Mammogram, left breast, CC view. Patient age 34.
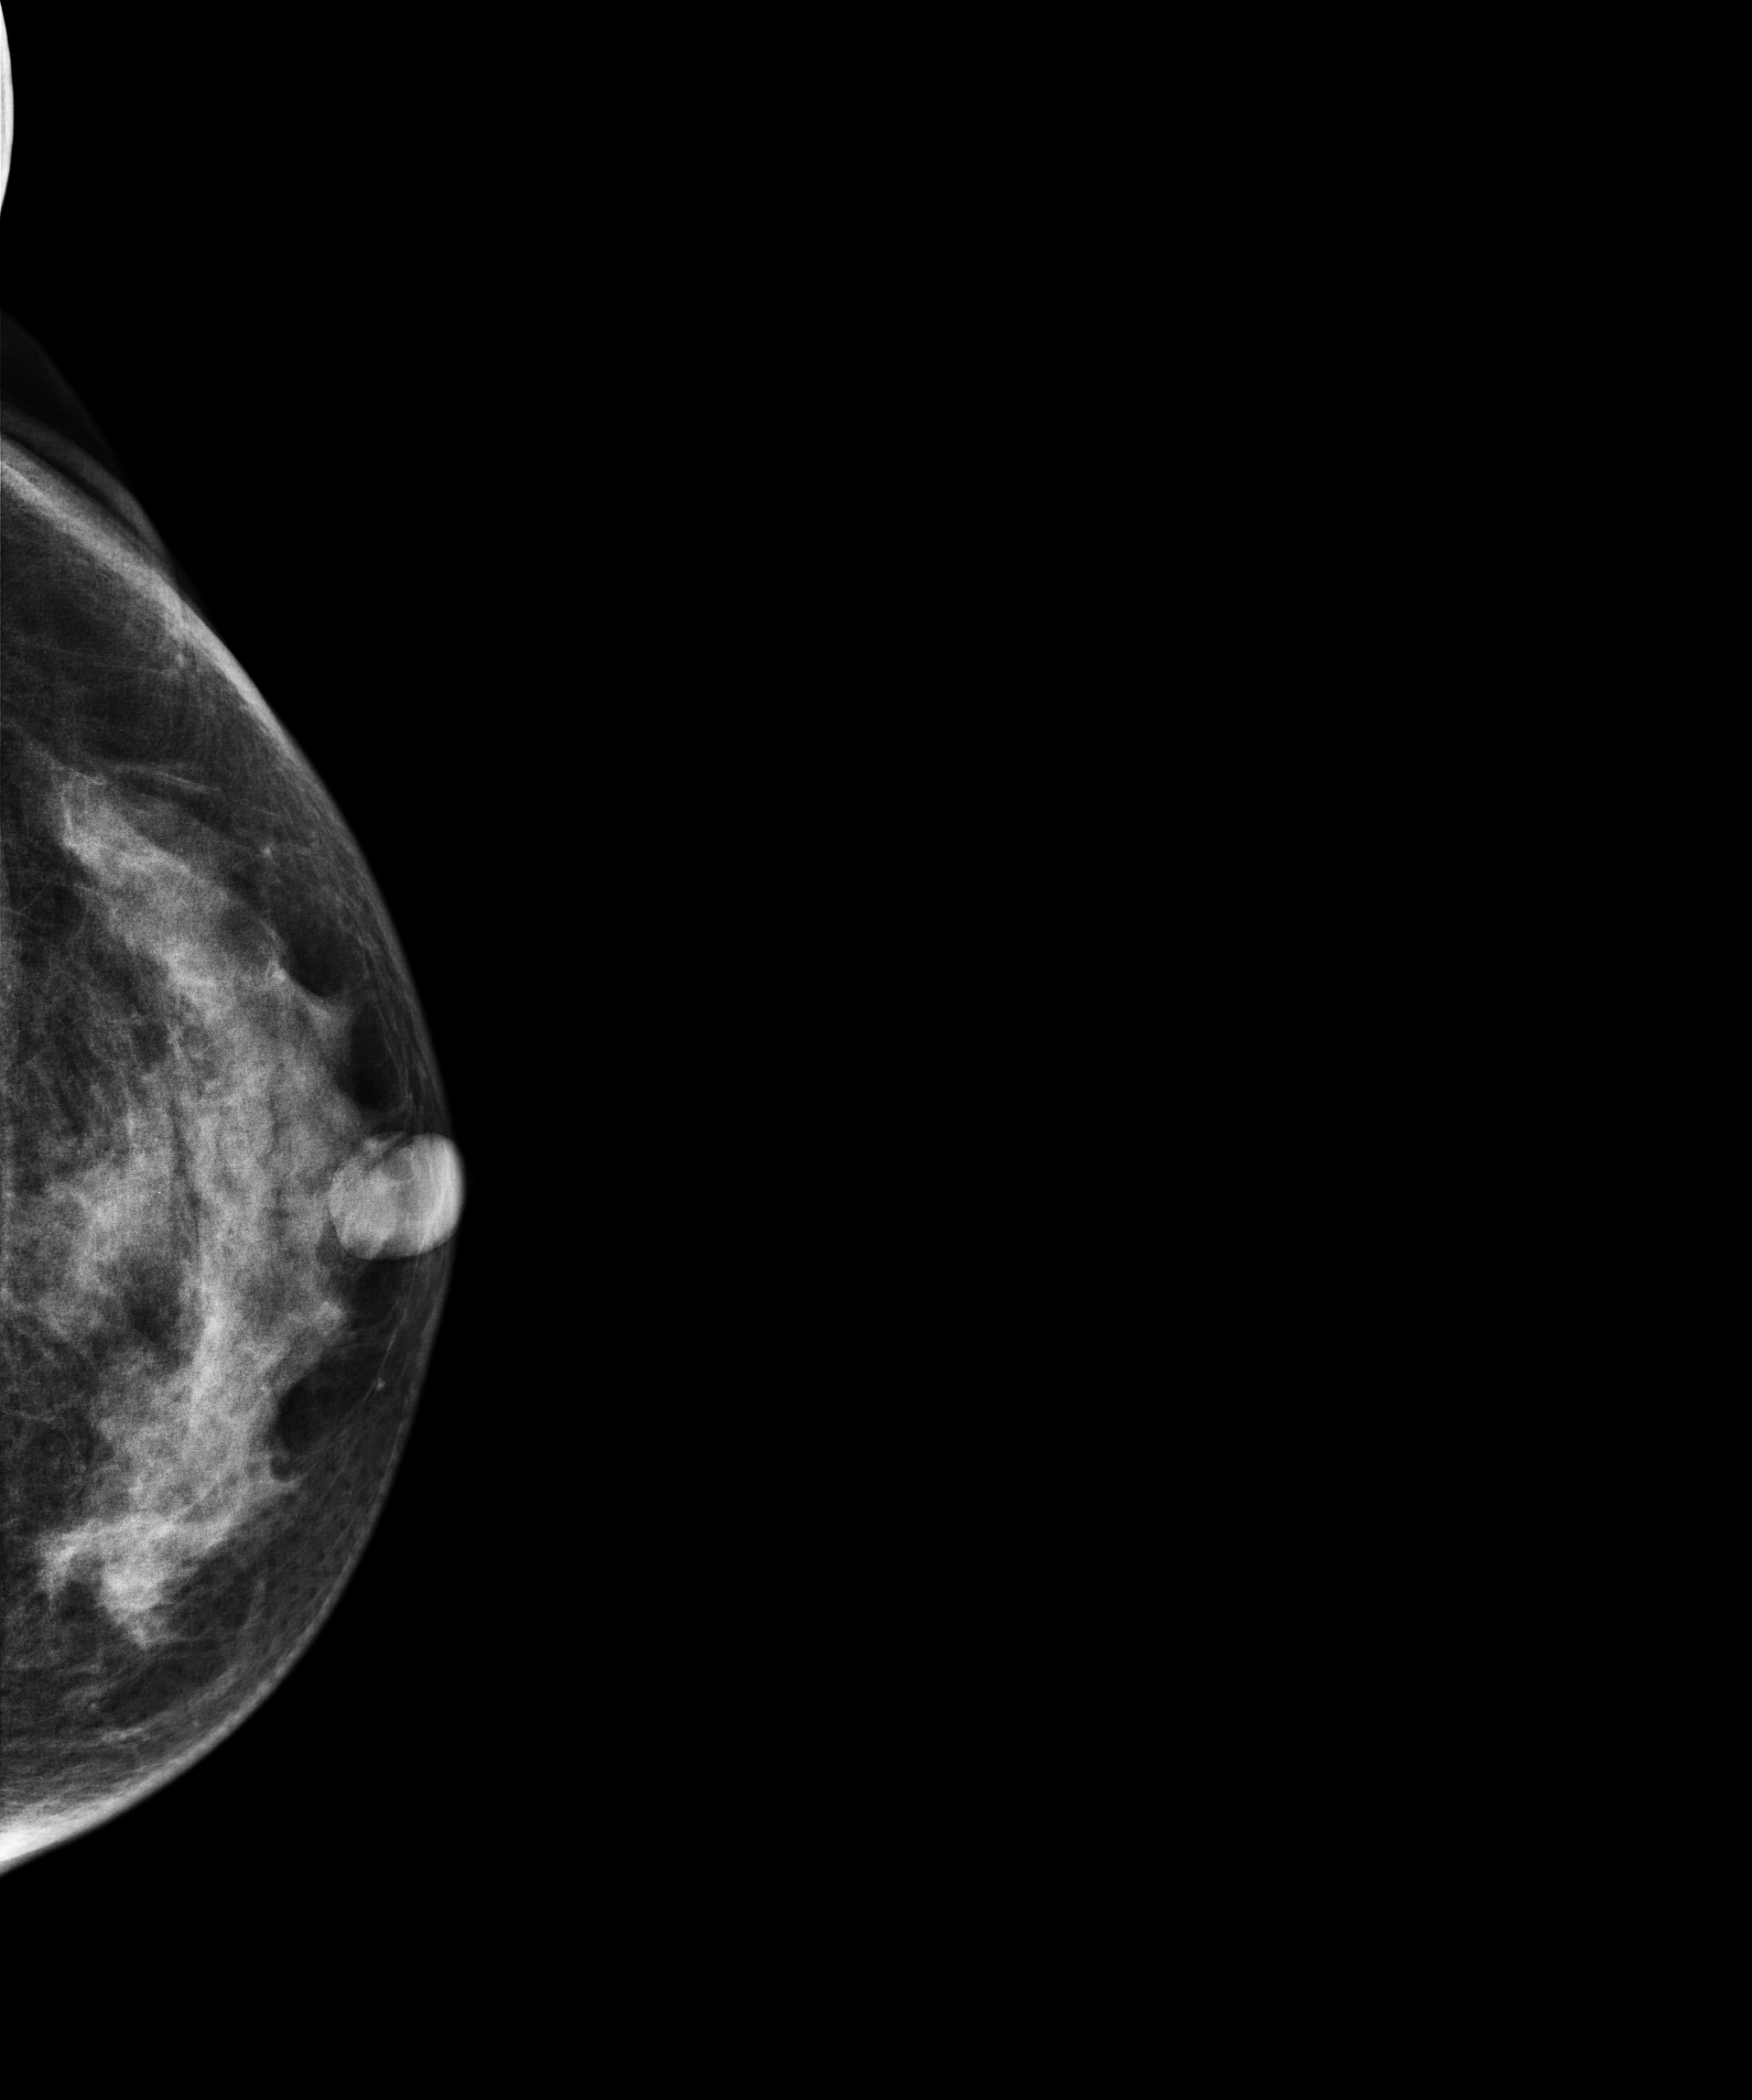
This breast has a mass and calcifications, pathology-confirmed malignant. Molecular subtype: luminal B.